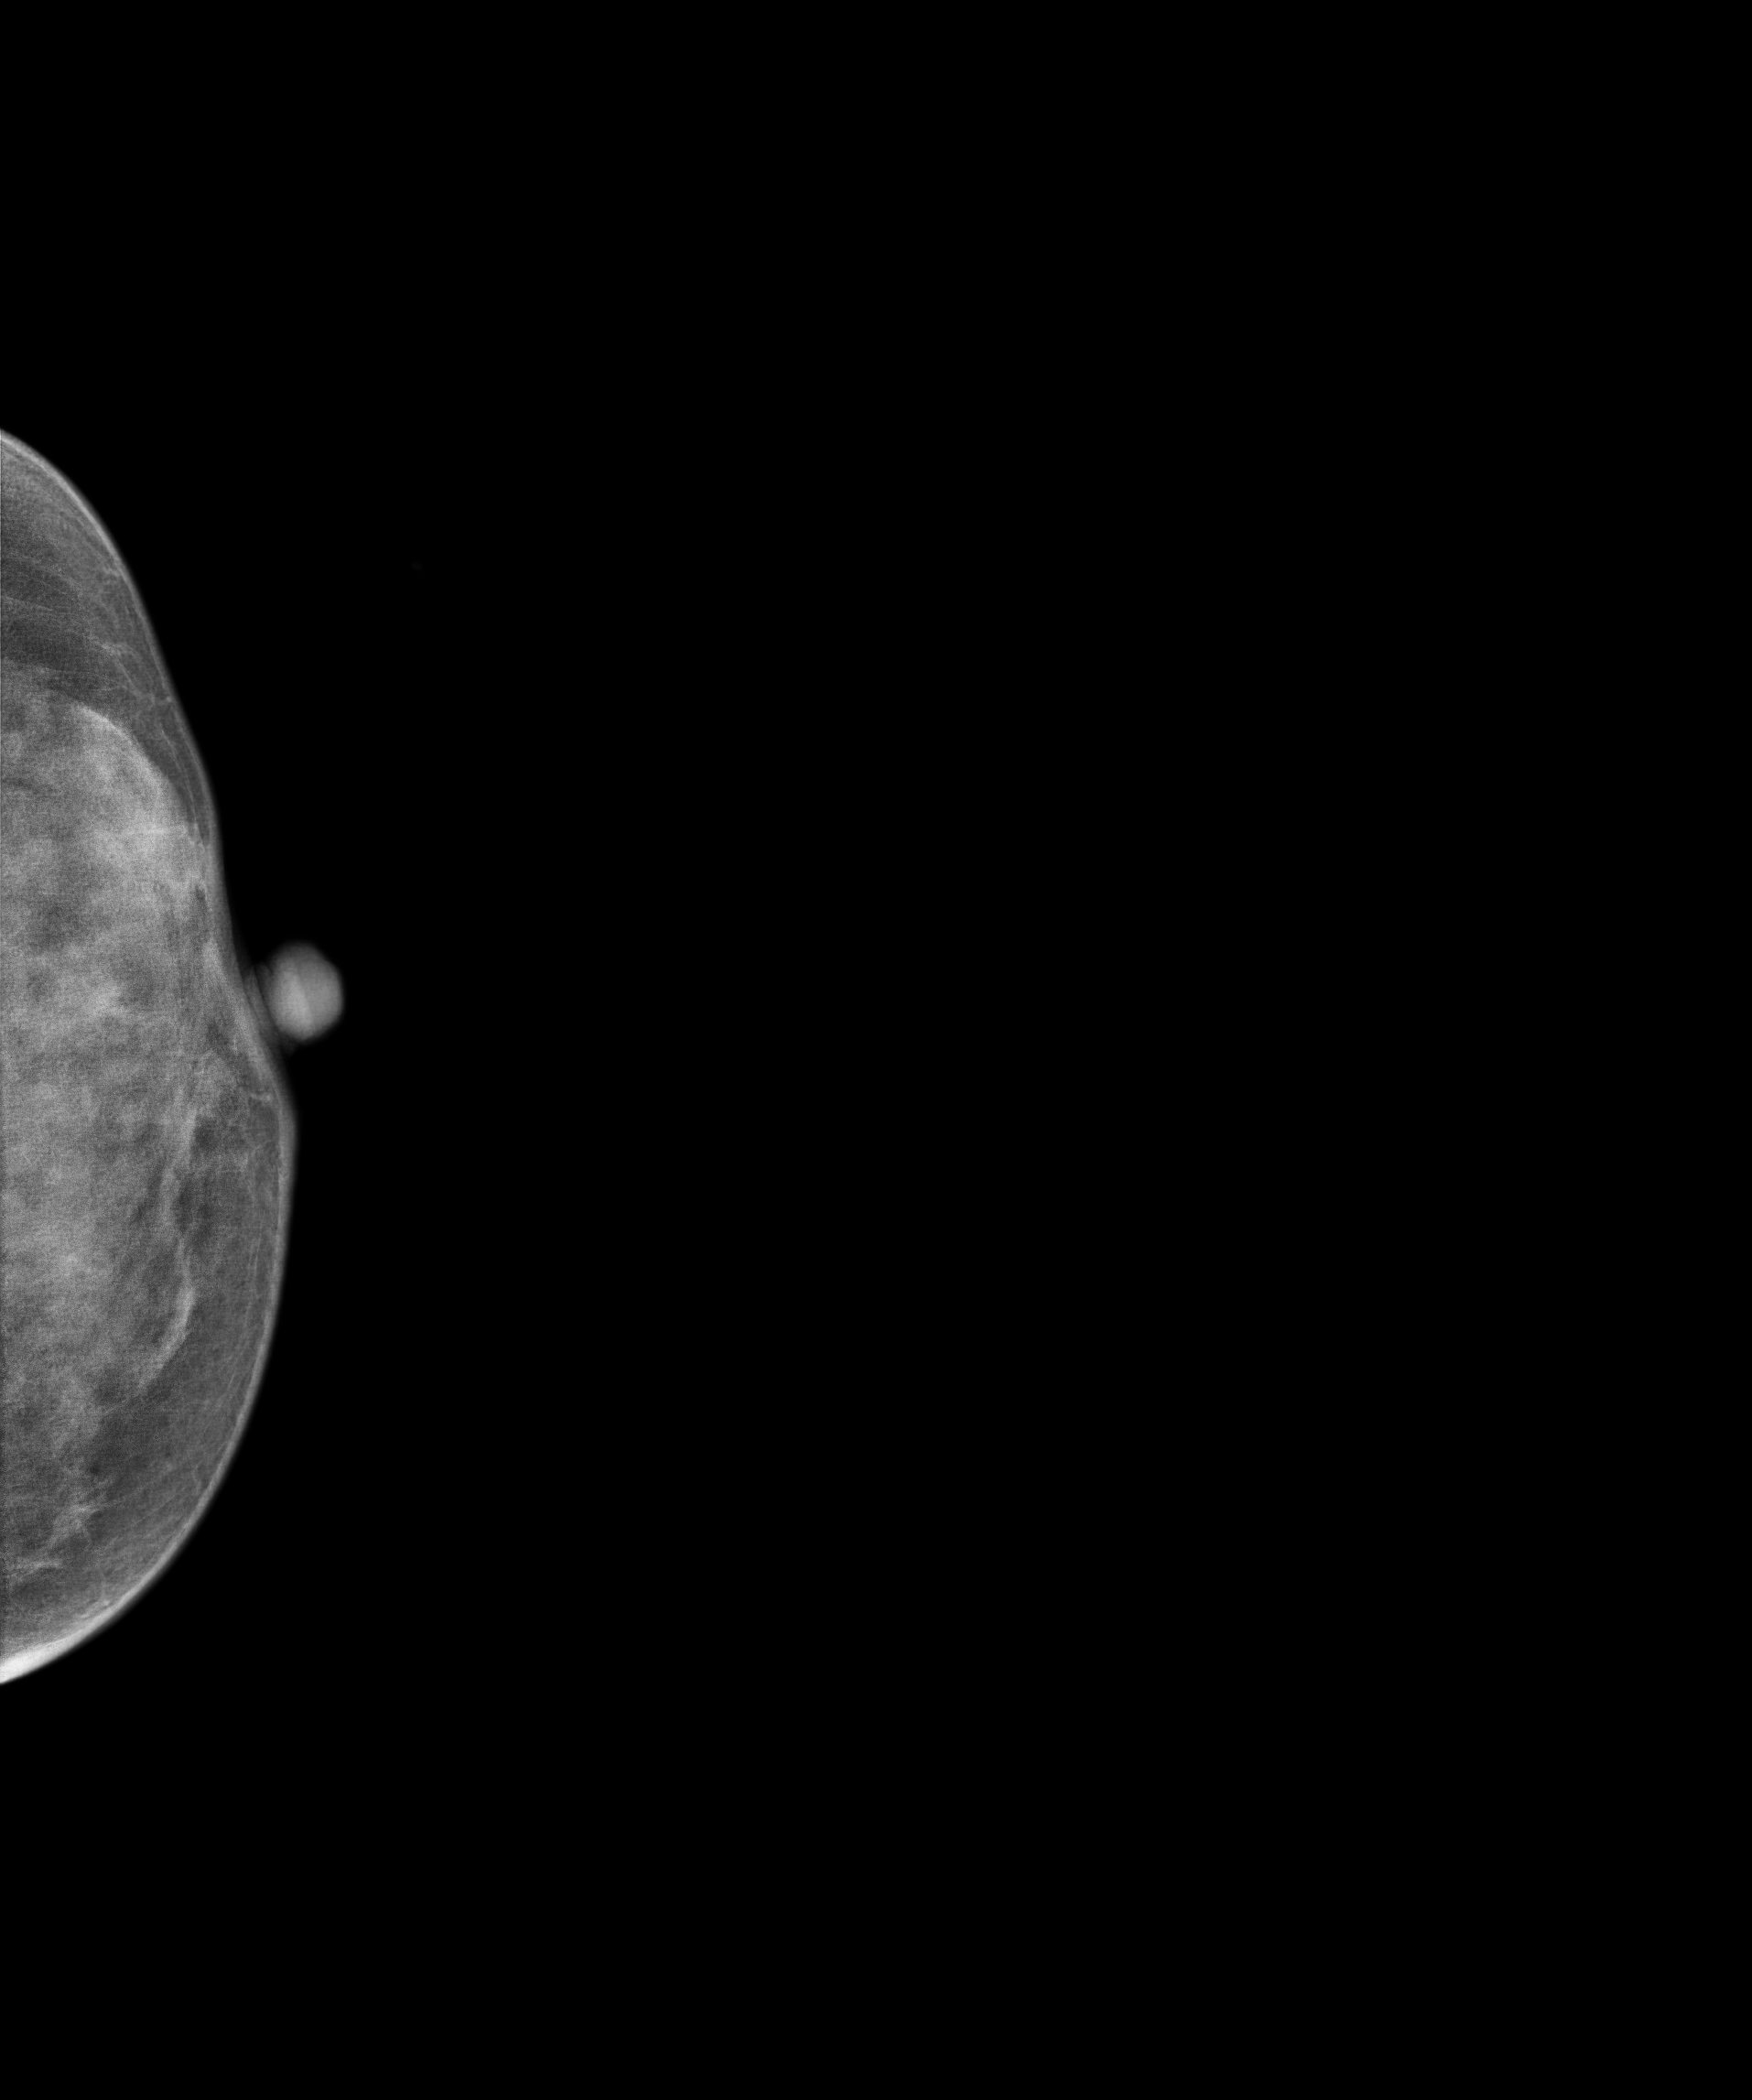
Digital mammography. Left breast, cranio-caudal projection. 48 y/o patient.
Contralateral breast — no documented abnormality on this side.